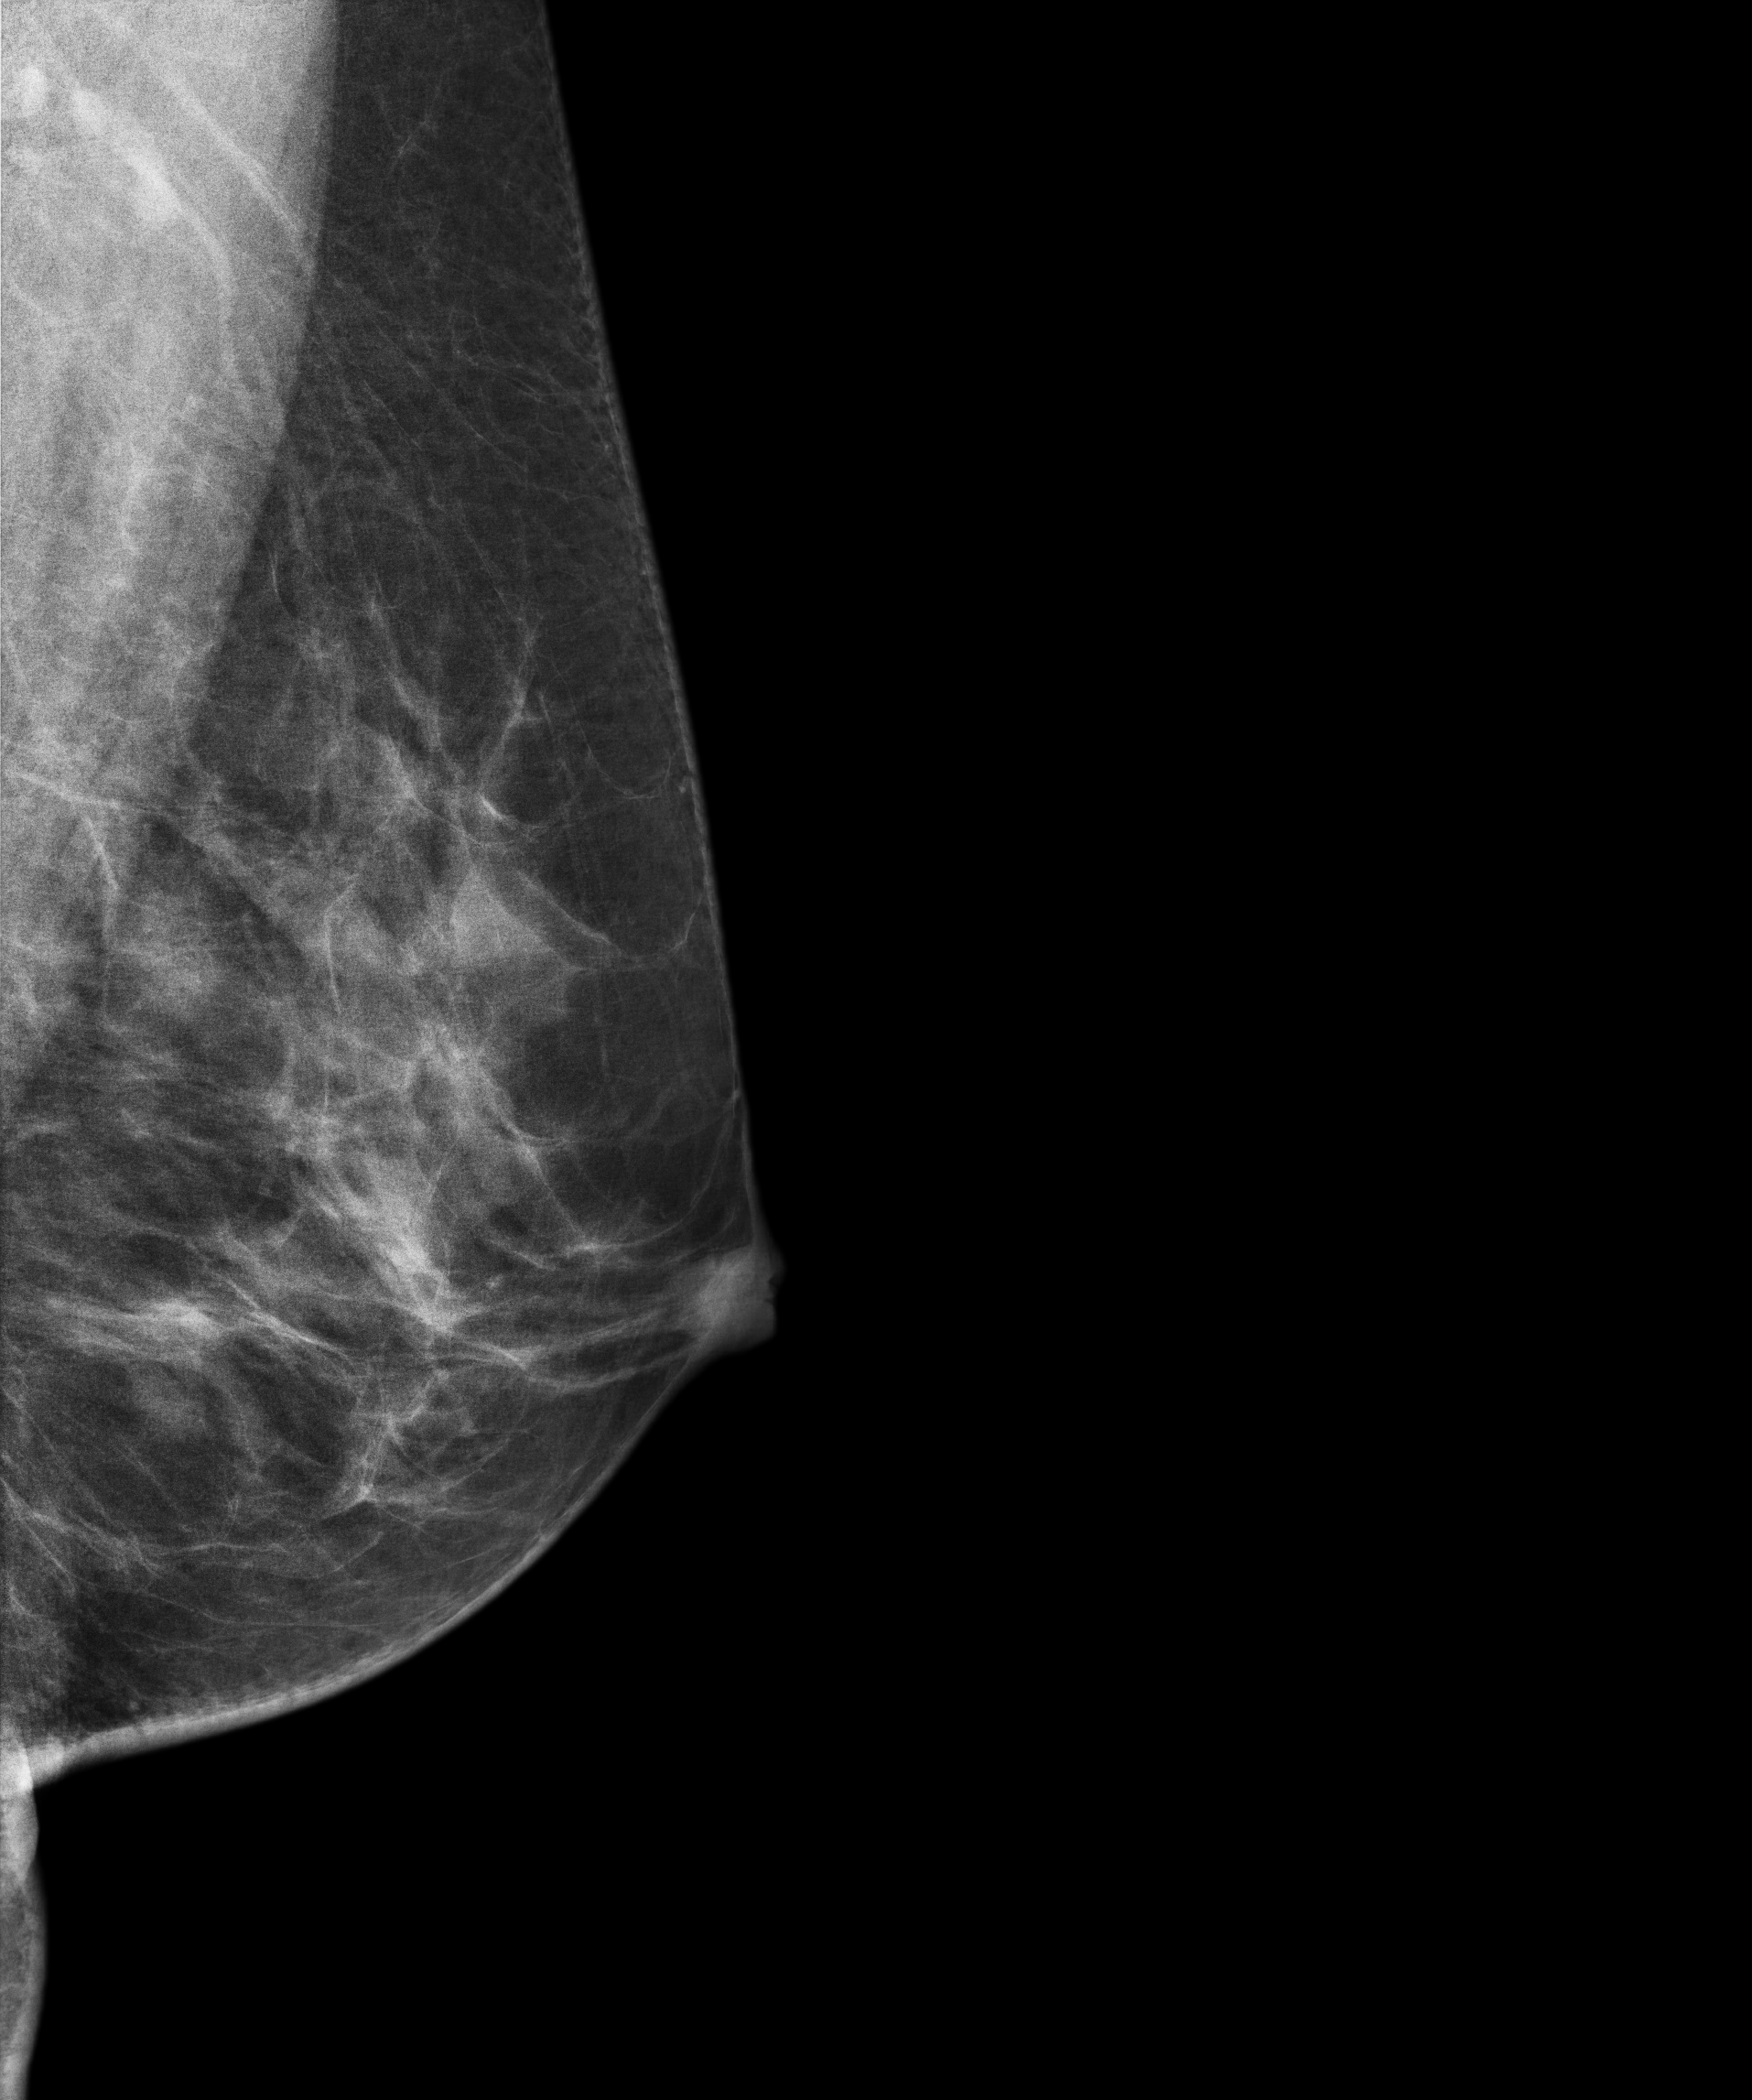
Mammogram — left MLO. 52-year-old patient.
Contralateral breast — no documented abnormality on this side.